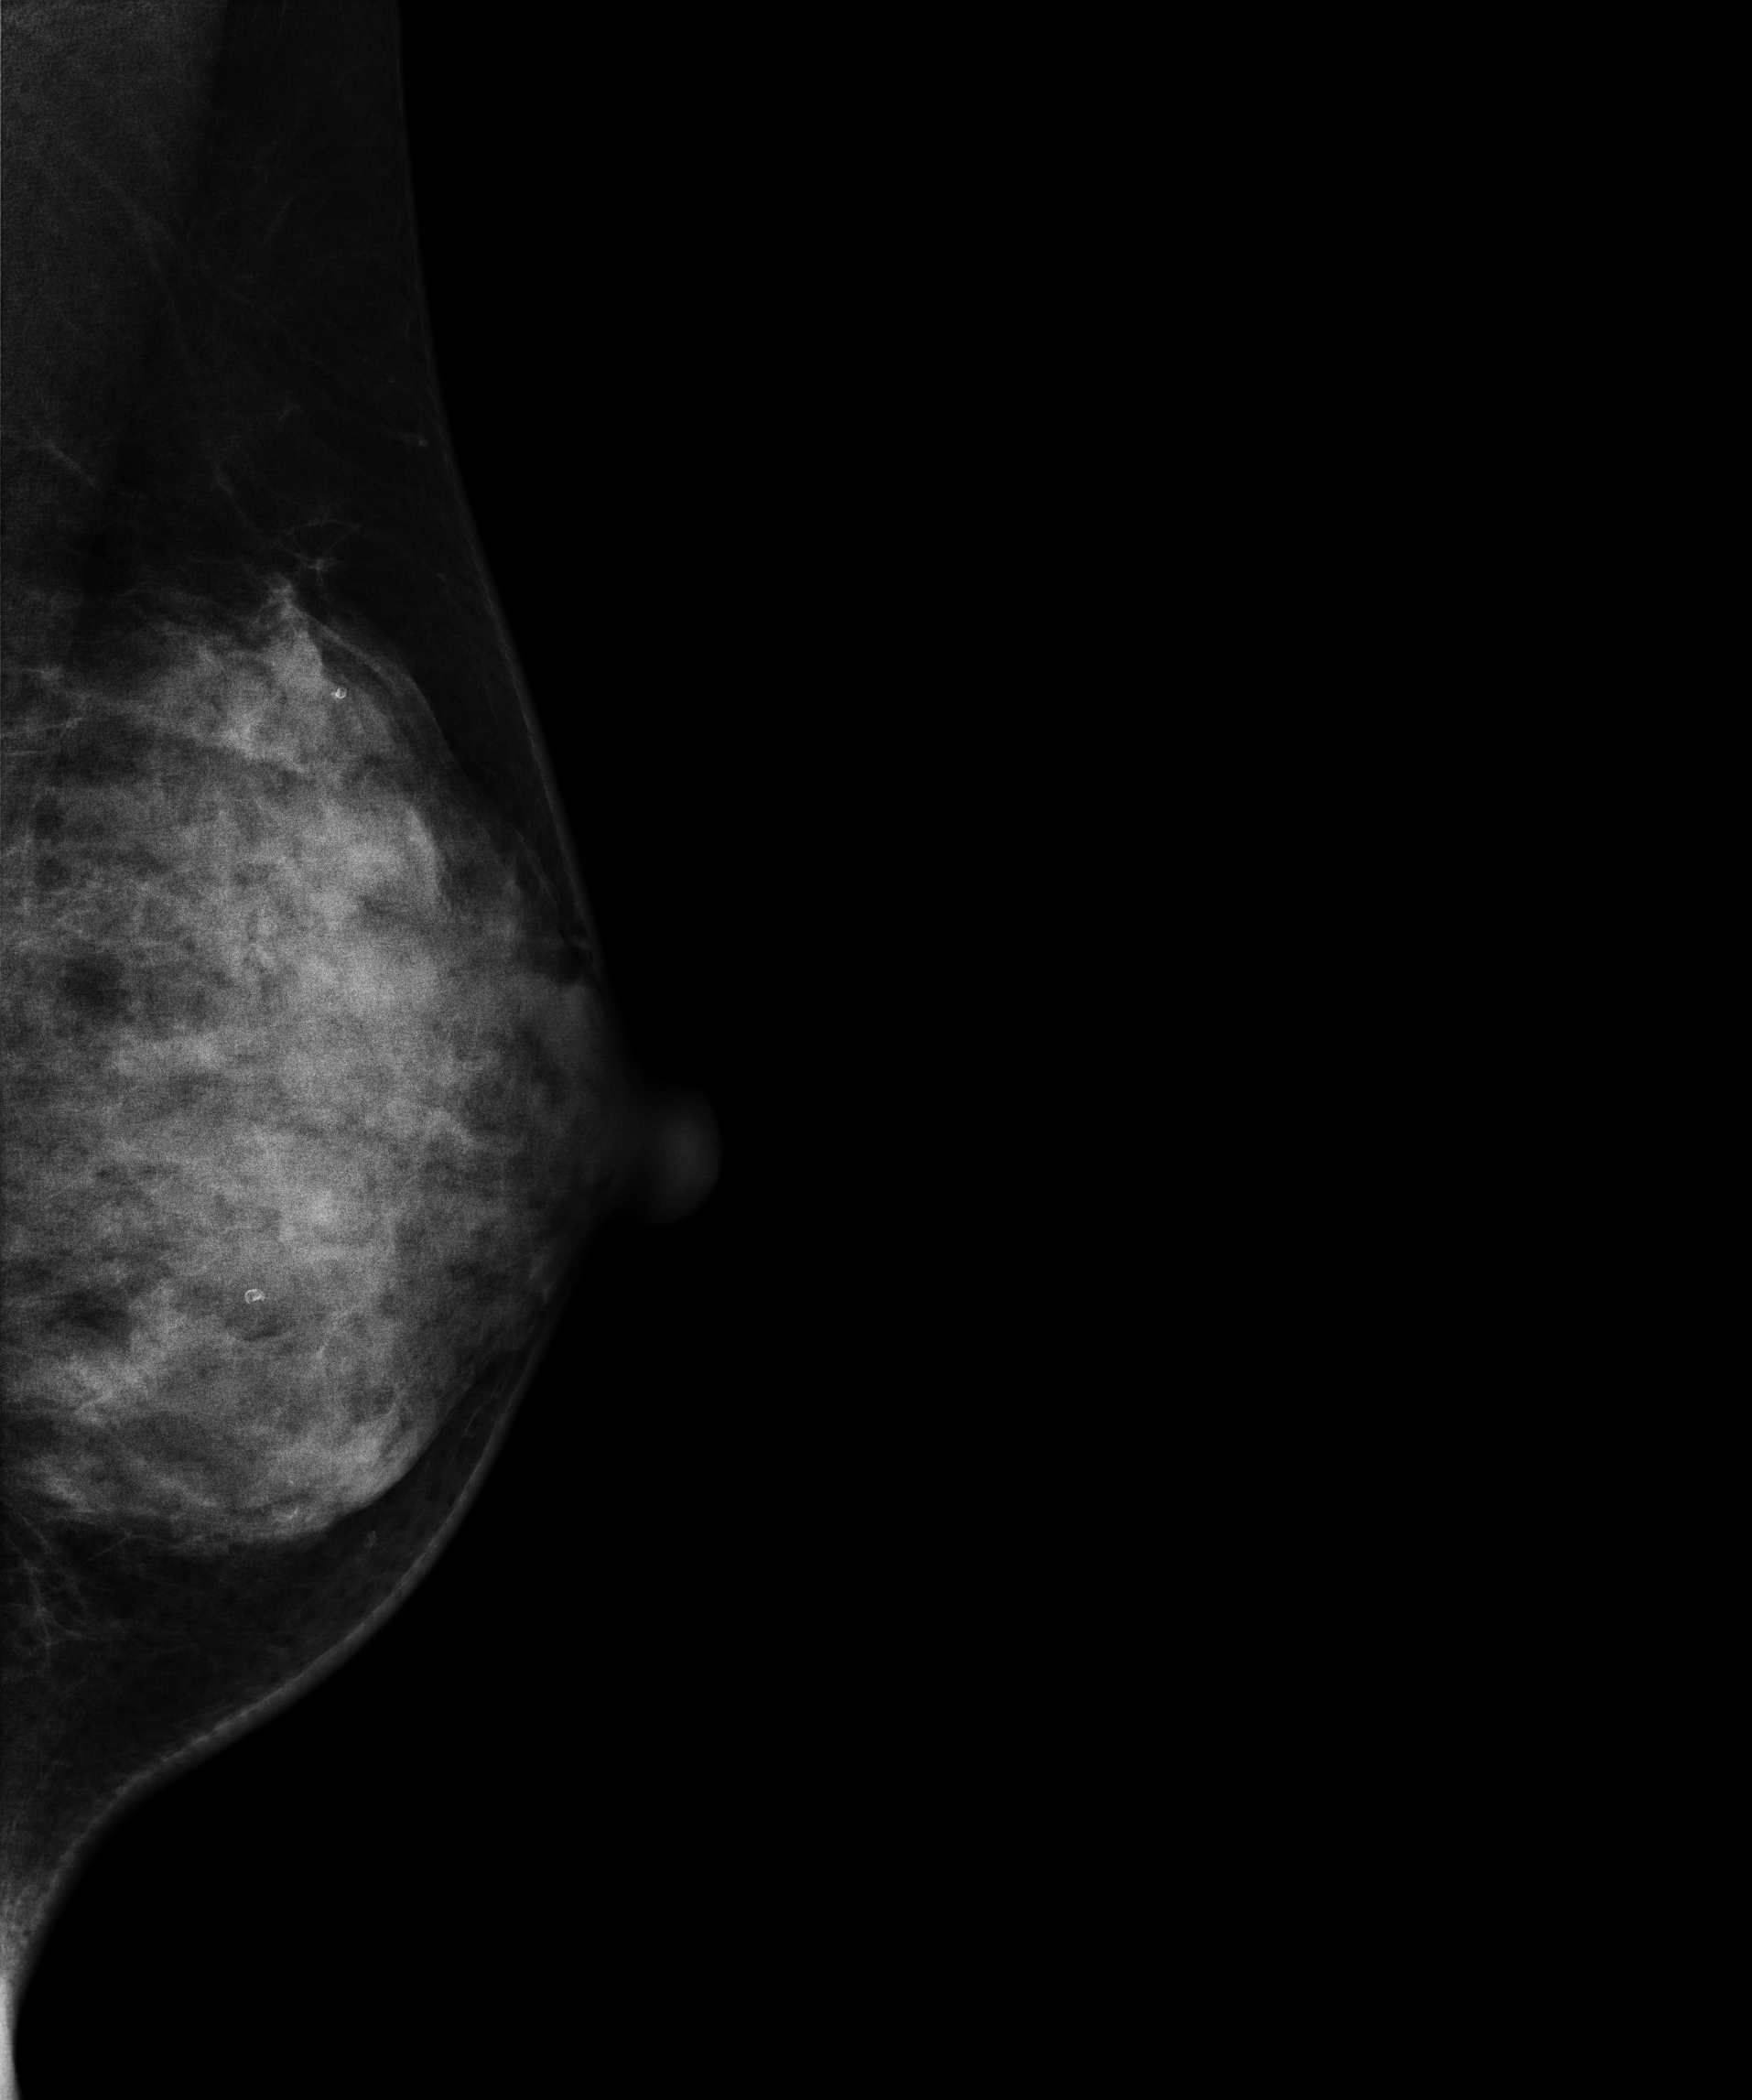
Left-breast mammogram, MLO. 44 y/o patient.
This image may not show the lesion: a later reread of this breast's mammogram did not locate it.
This breast has a mass, biopsy-proven malignant. Molecular subtype: luminal B.